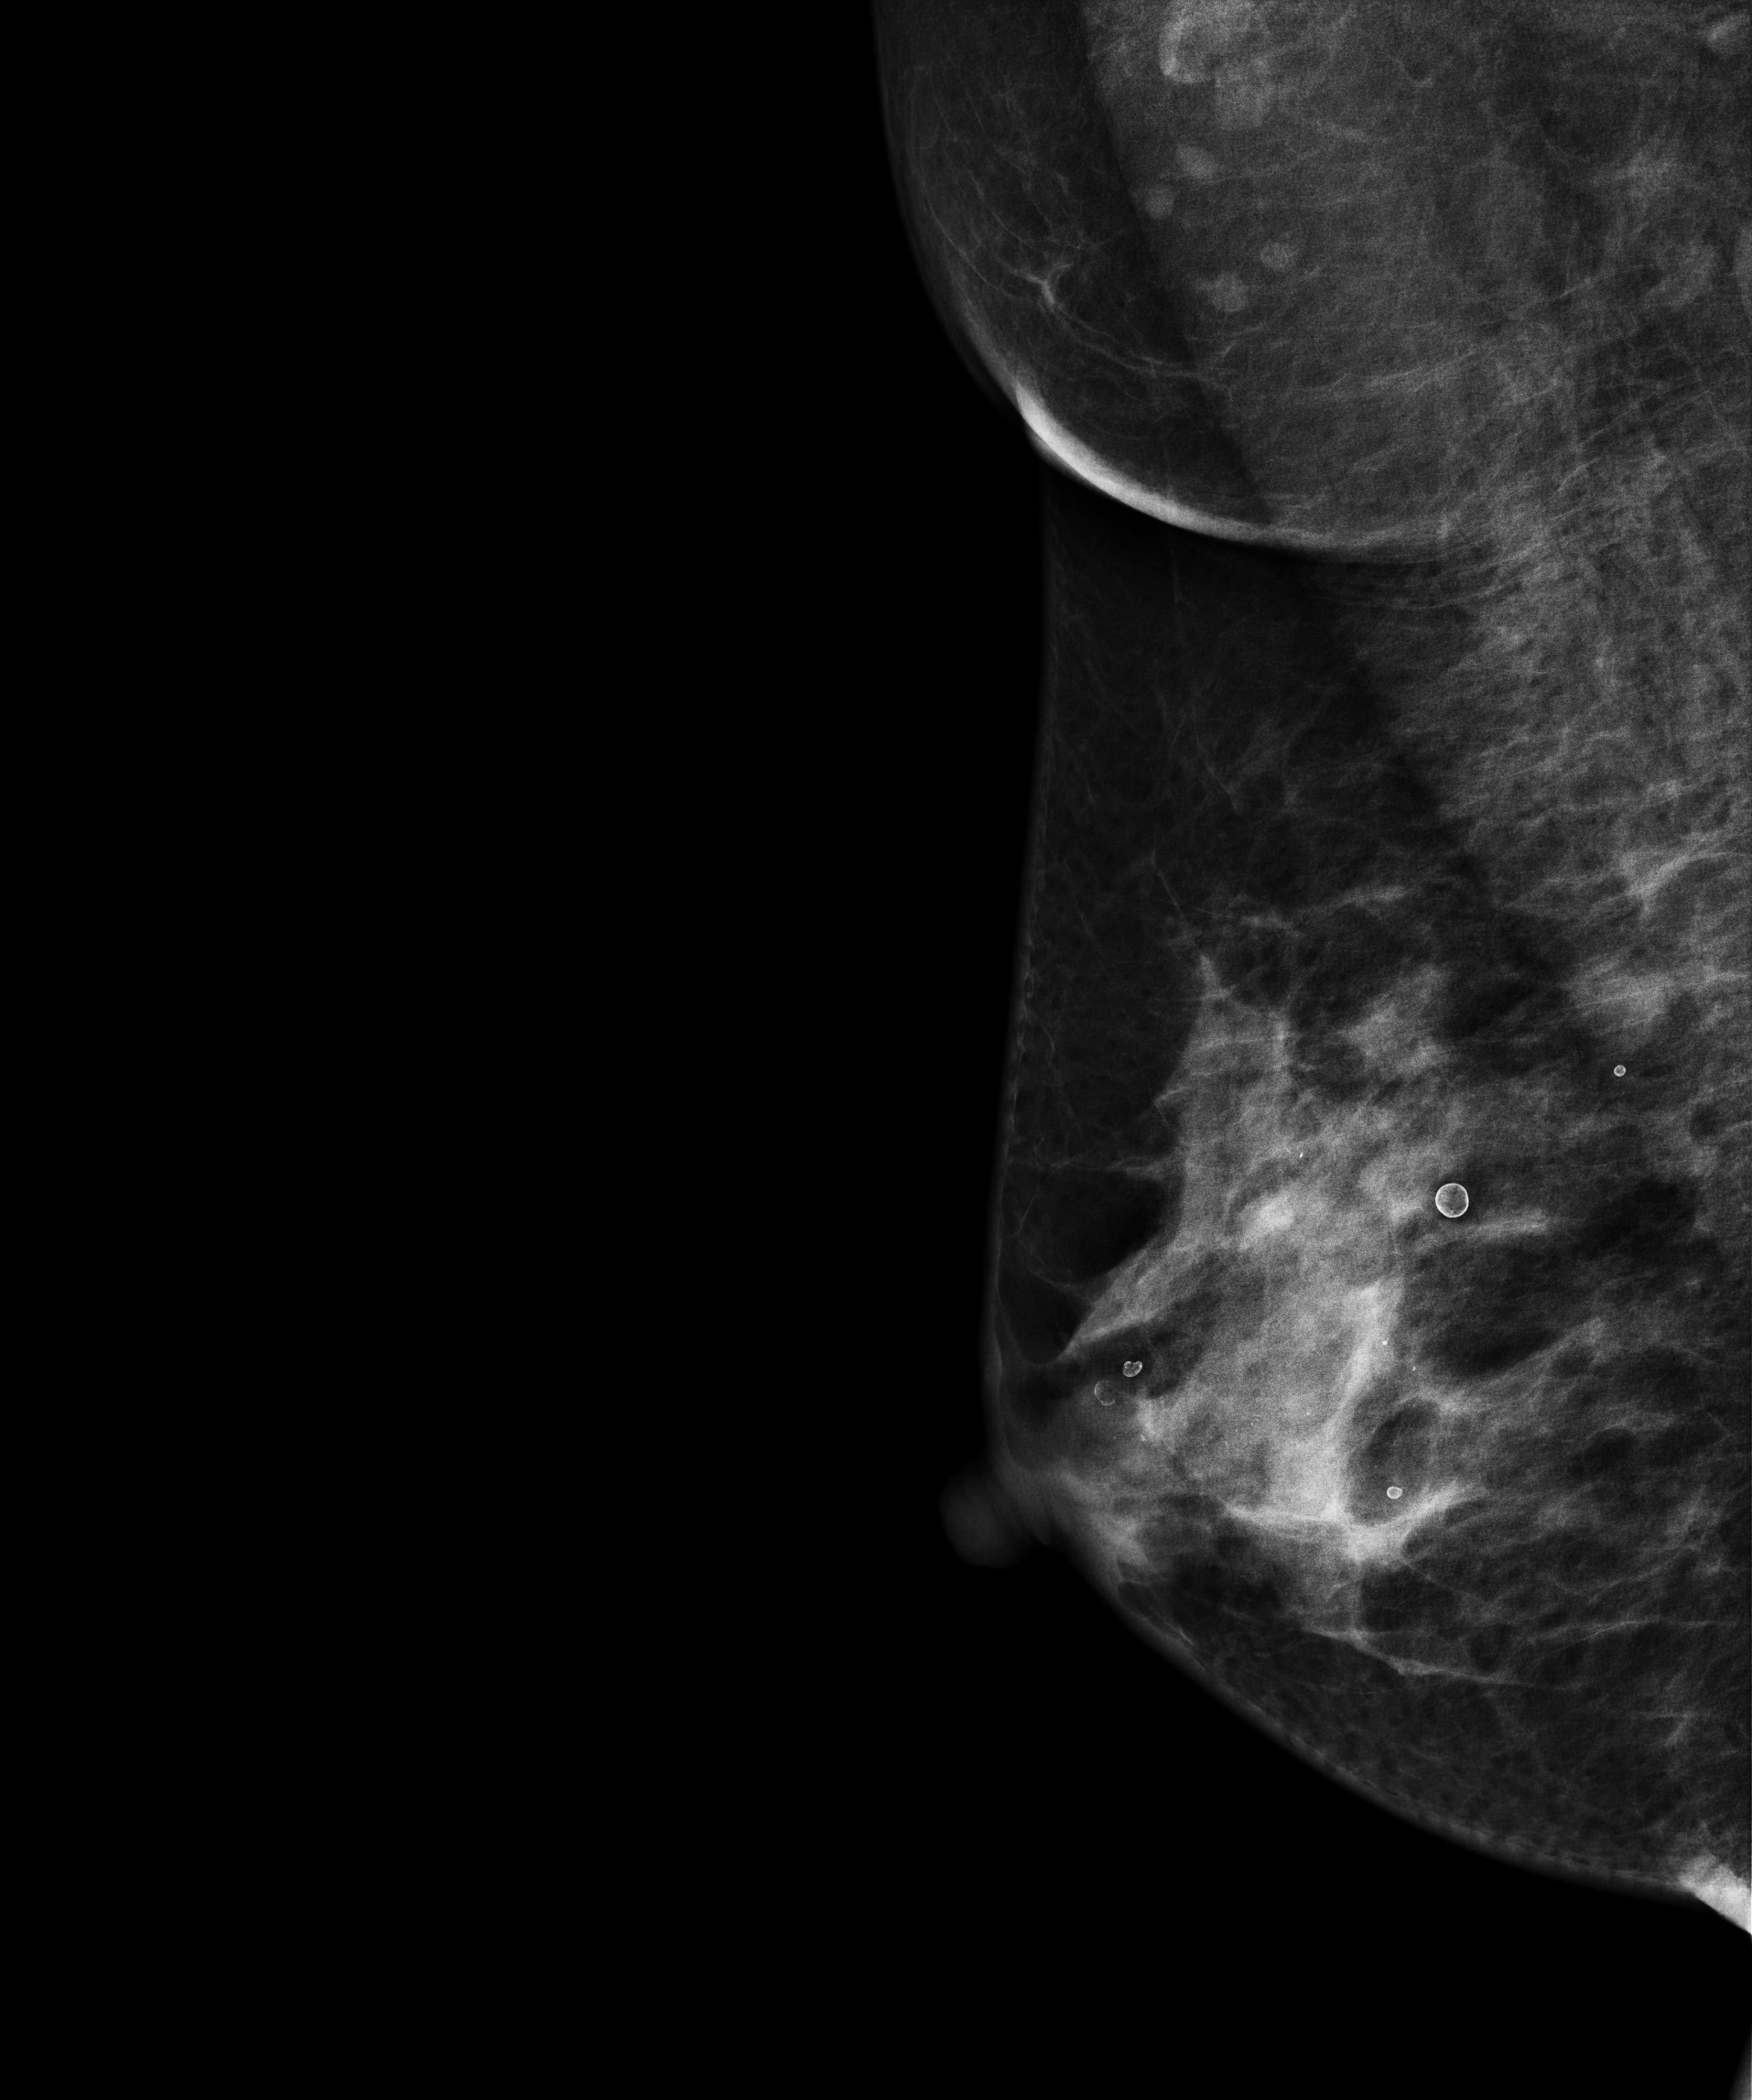
Right-breast mammogram, MLO. Patient age 51.
This breast has a mass and calcifications, pathology-confirmed malignant. Molecular subtype: HER2-enriched.